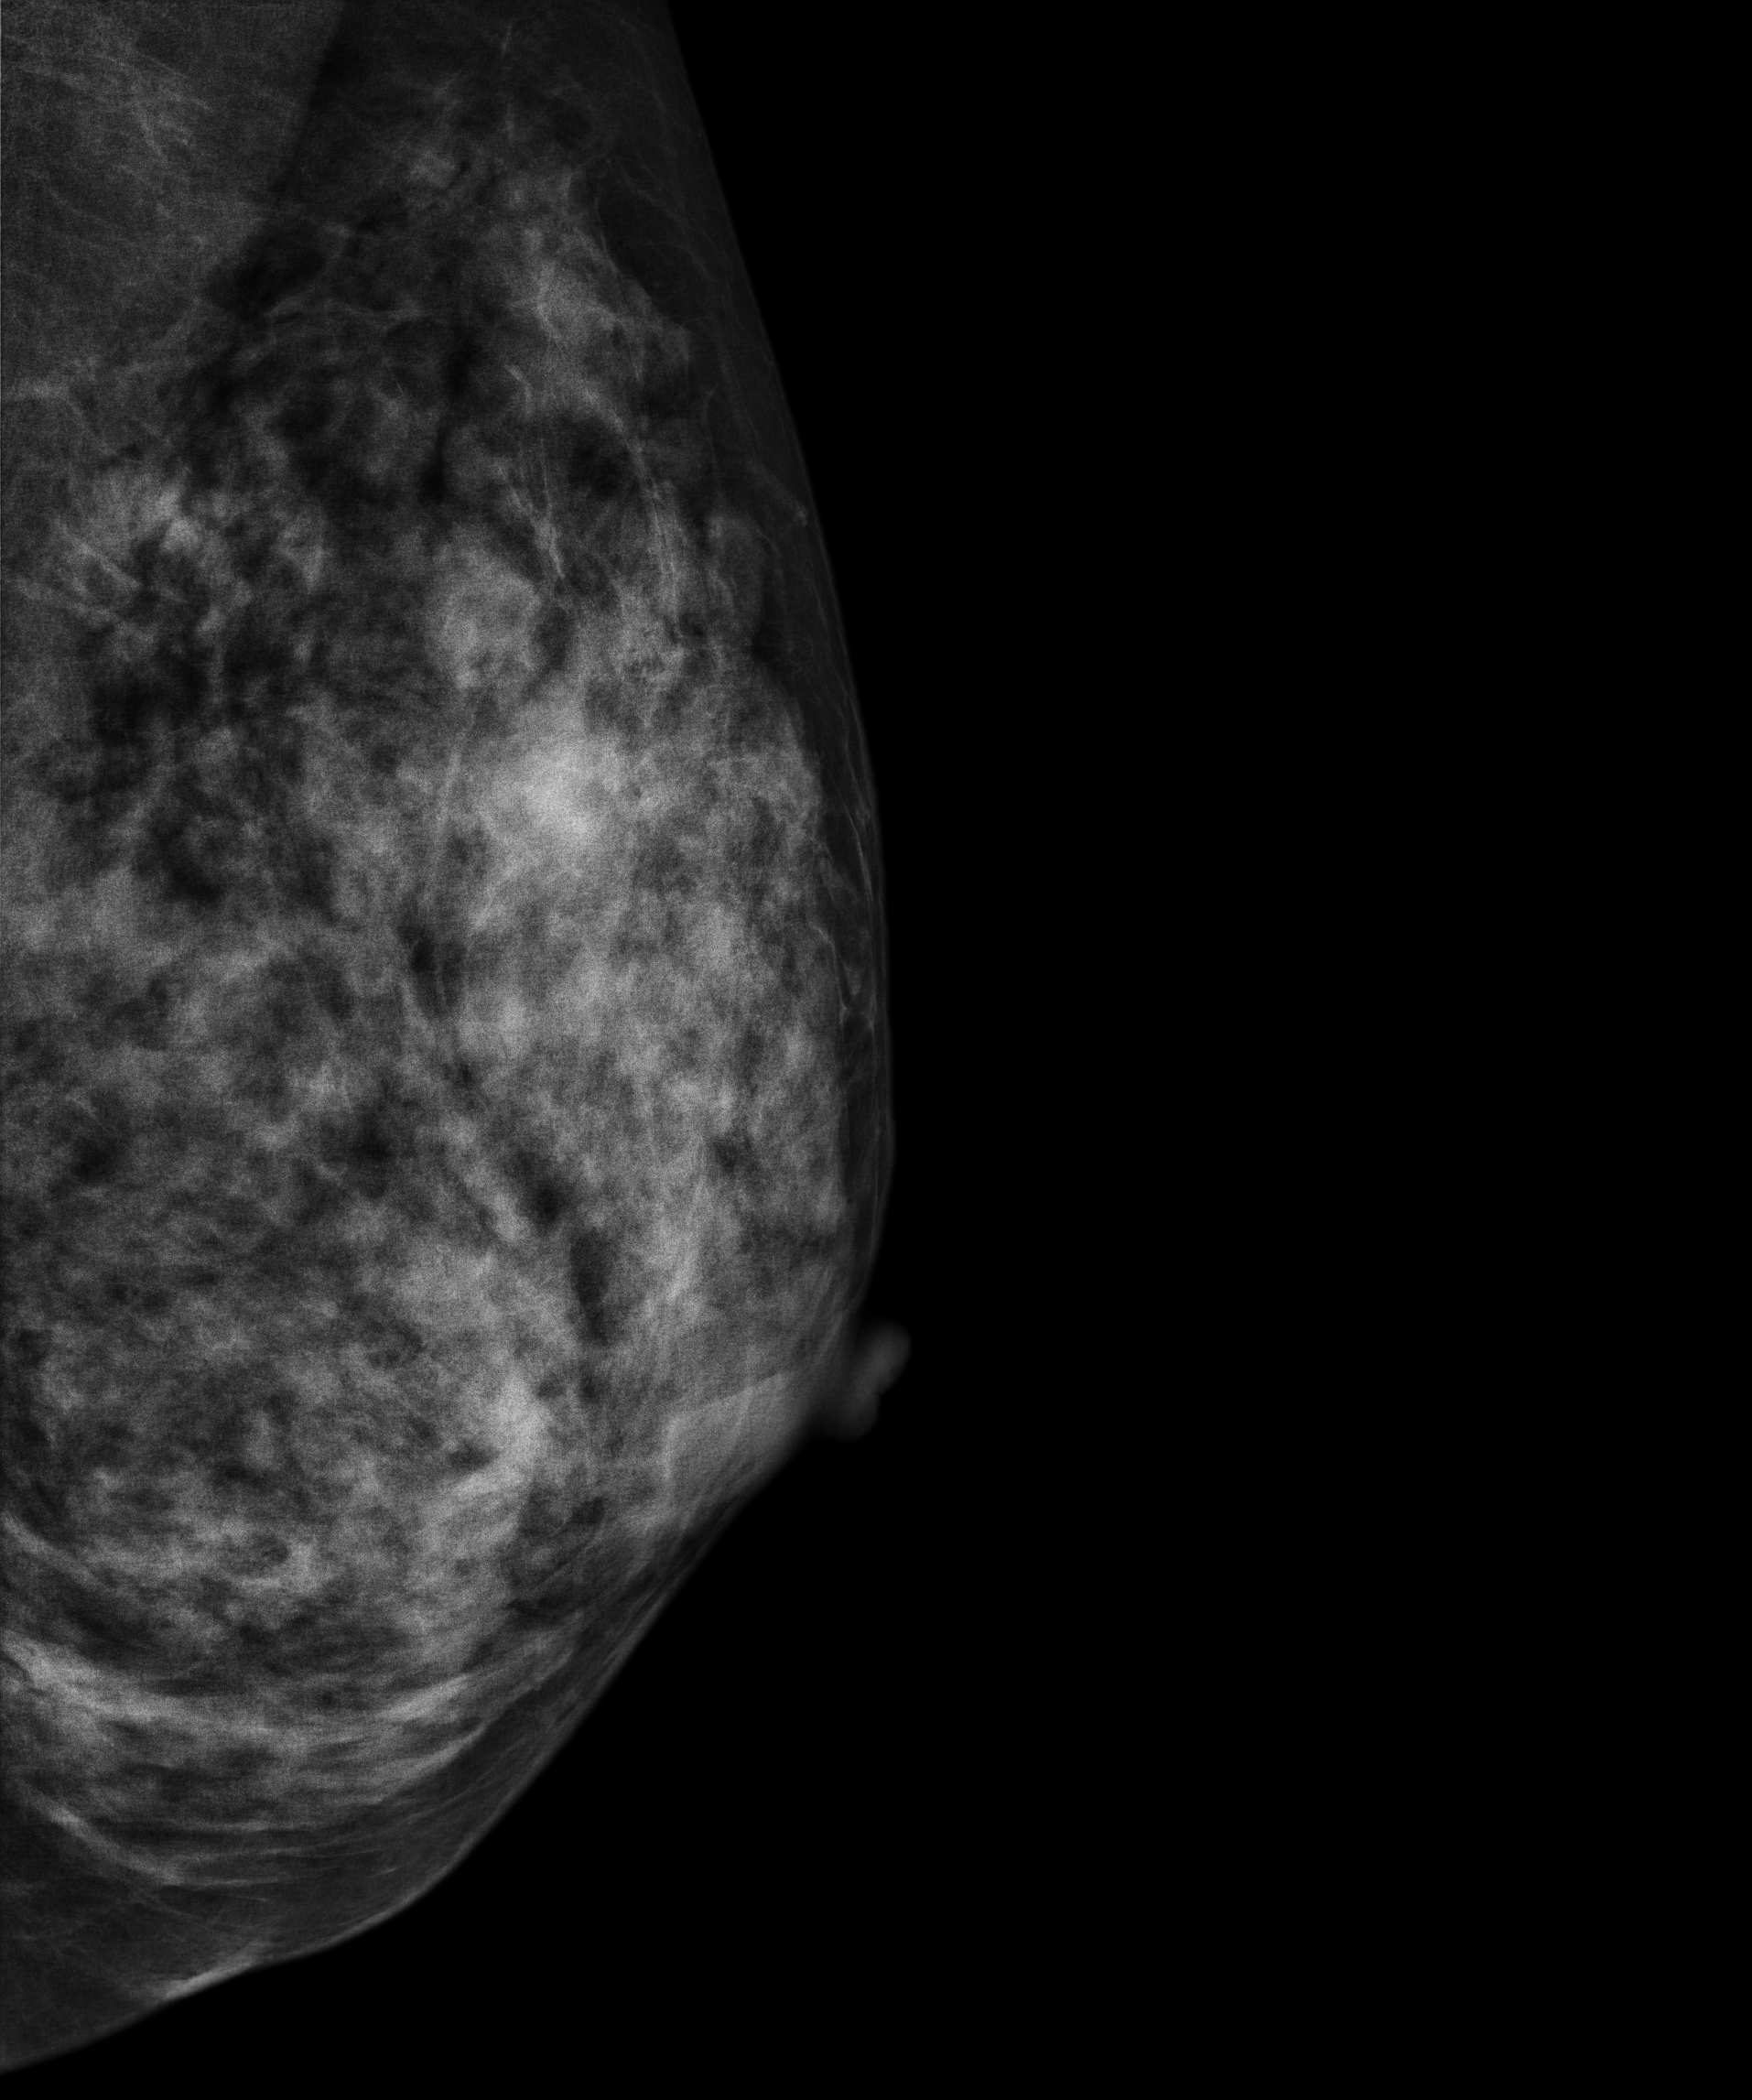
Left-breast mammogram, MLO. 45-year-old patient.
This breast has a mass, pathology-confirmed malignant. Molecular subtype: luminal B.